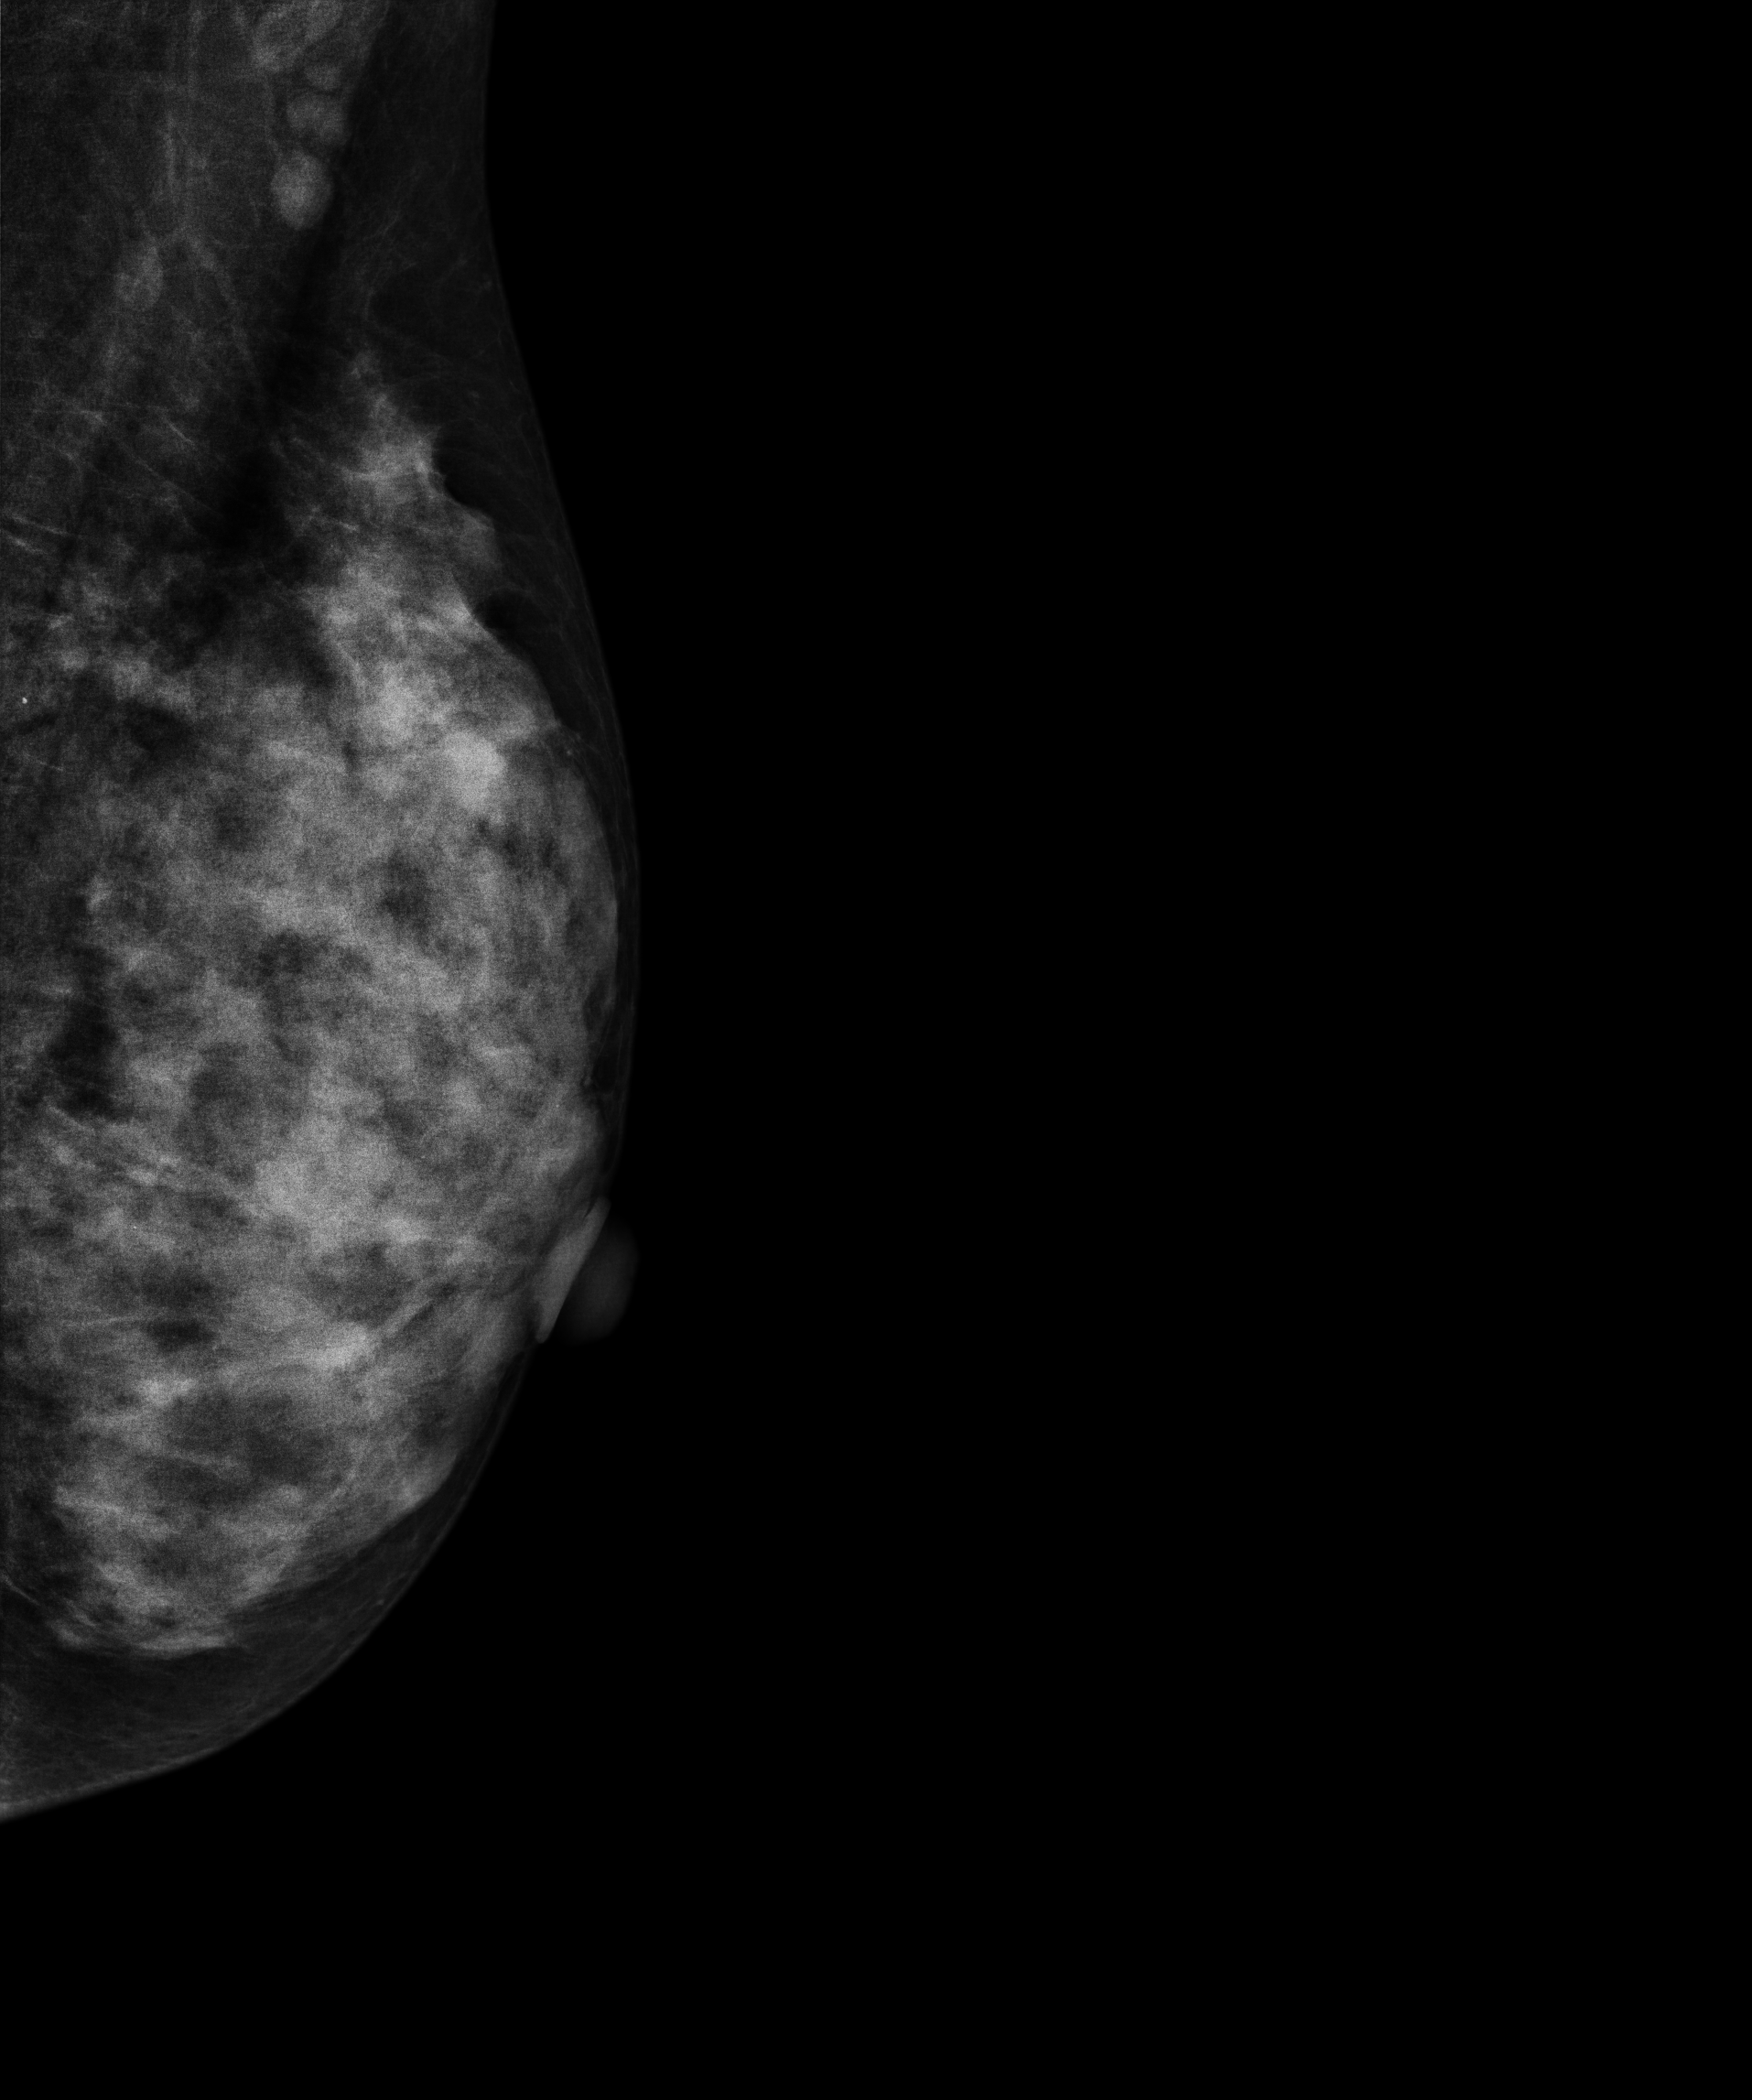
Digital mammography. Left breast, medio-lateral oblique projection. 45 y/o patient.
Contralateral breast — no documented abnormality on this side.